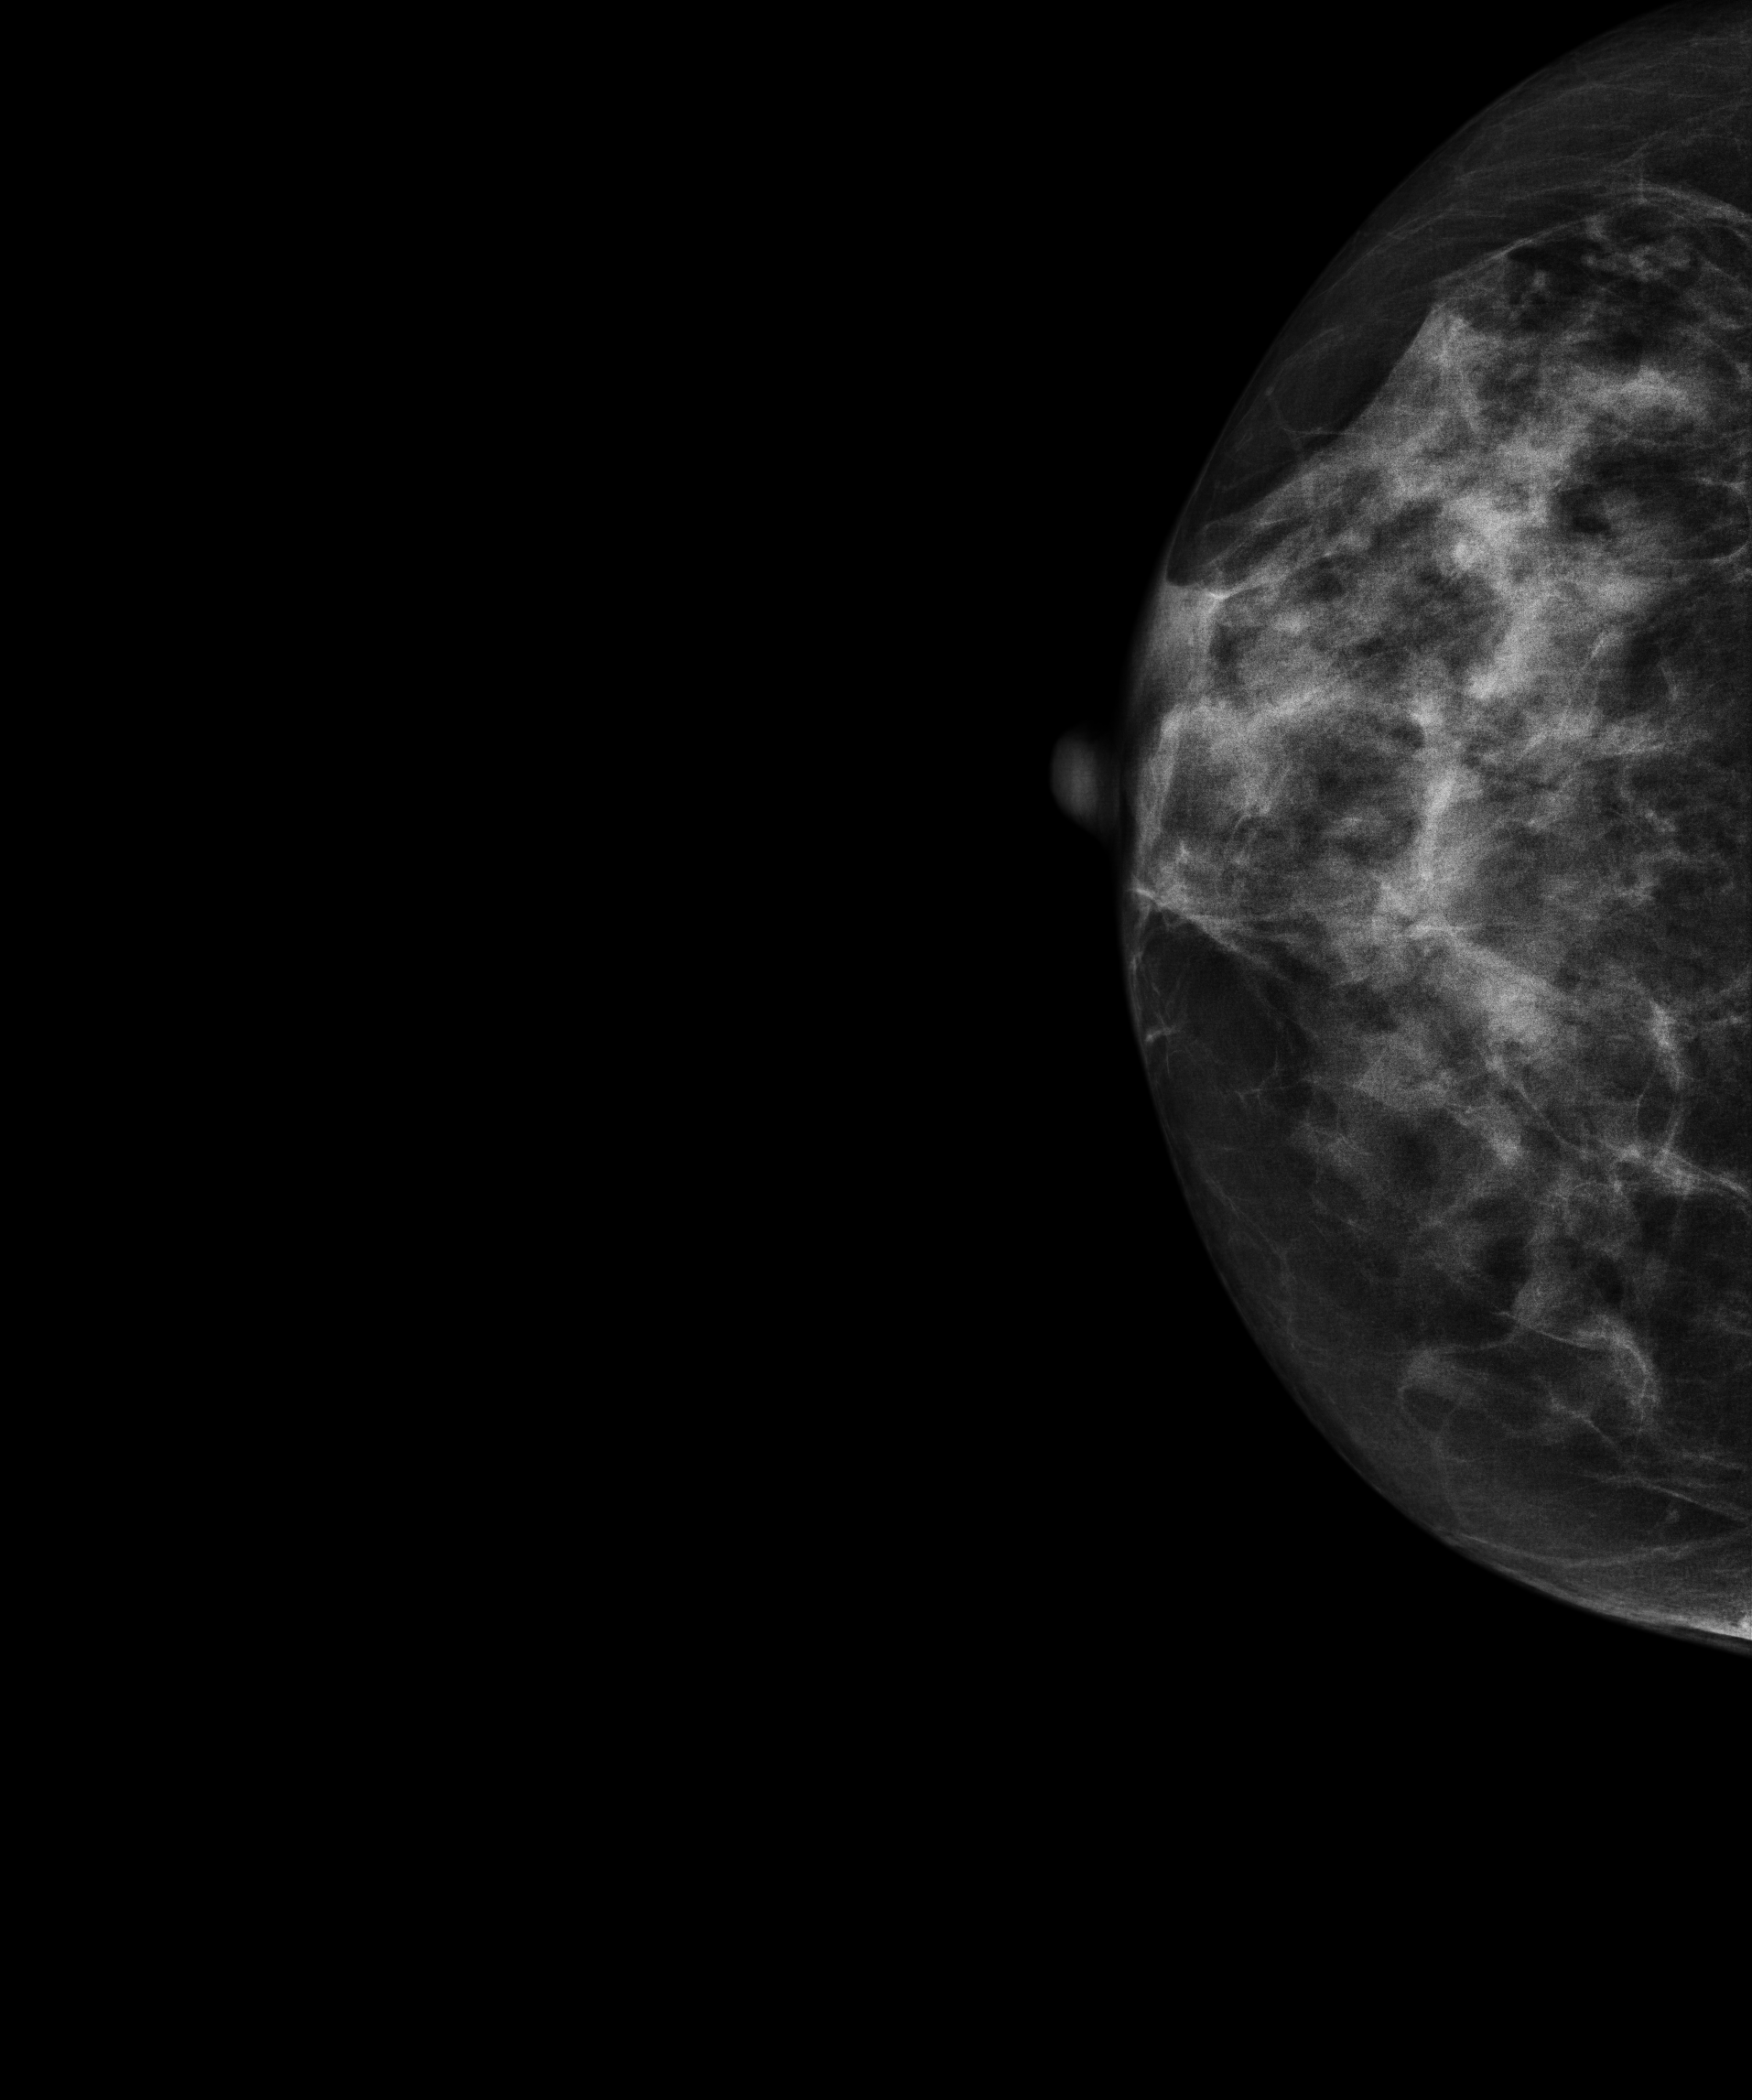
CC mammogram of the right breast. 56 y/o patient.
Contralateral breast — no documented abnormality on this side.